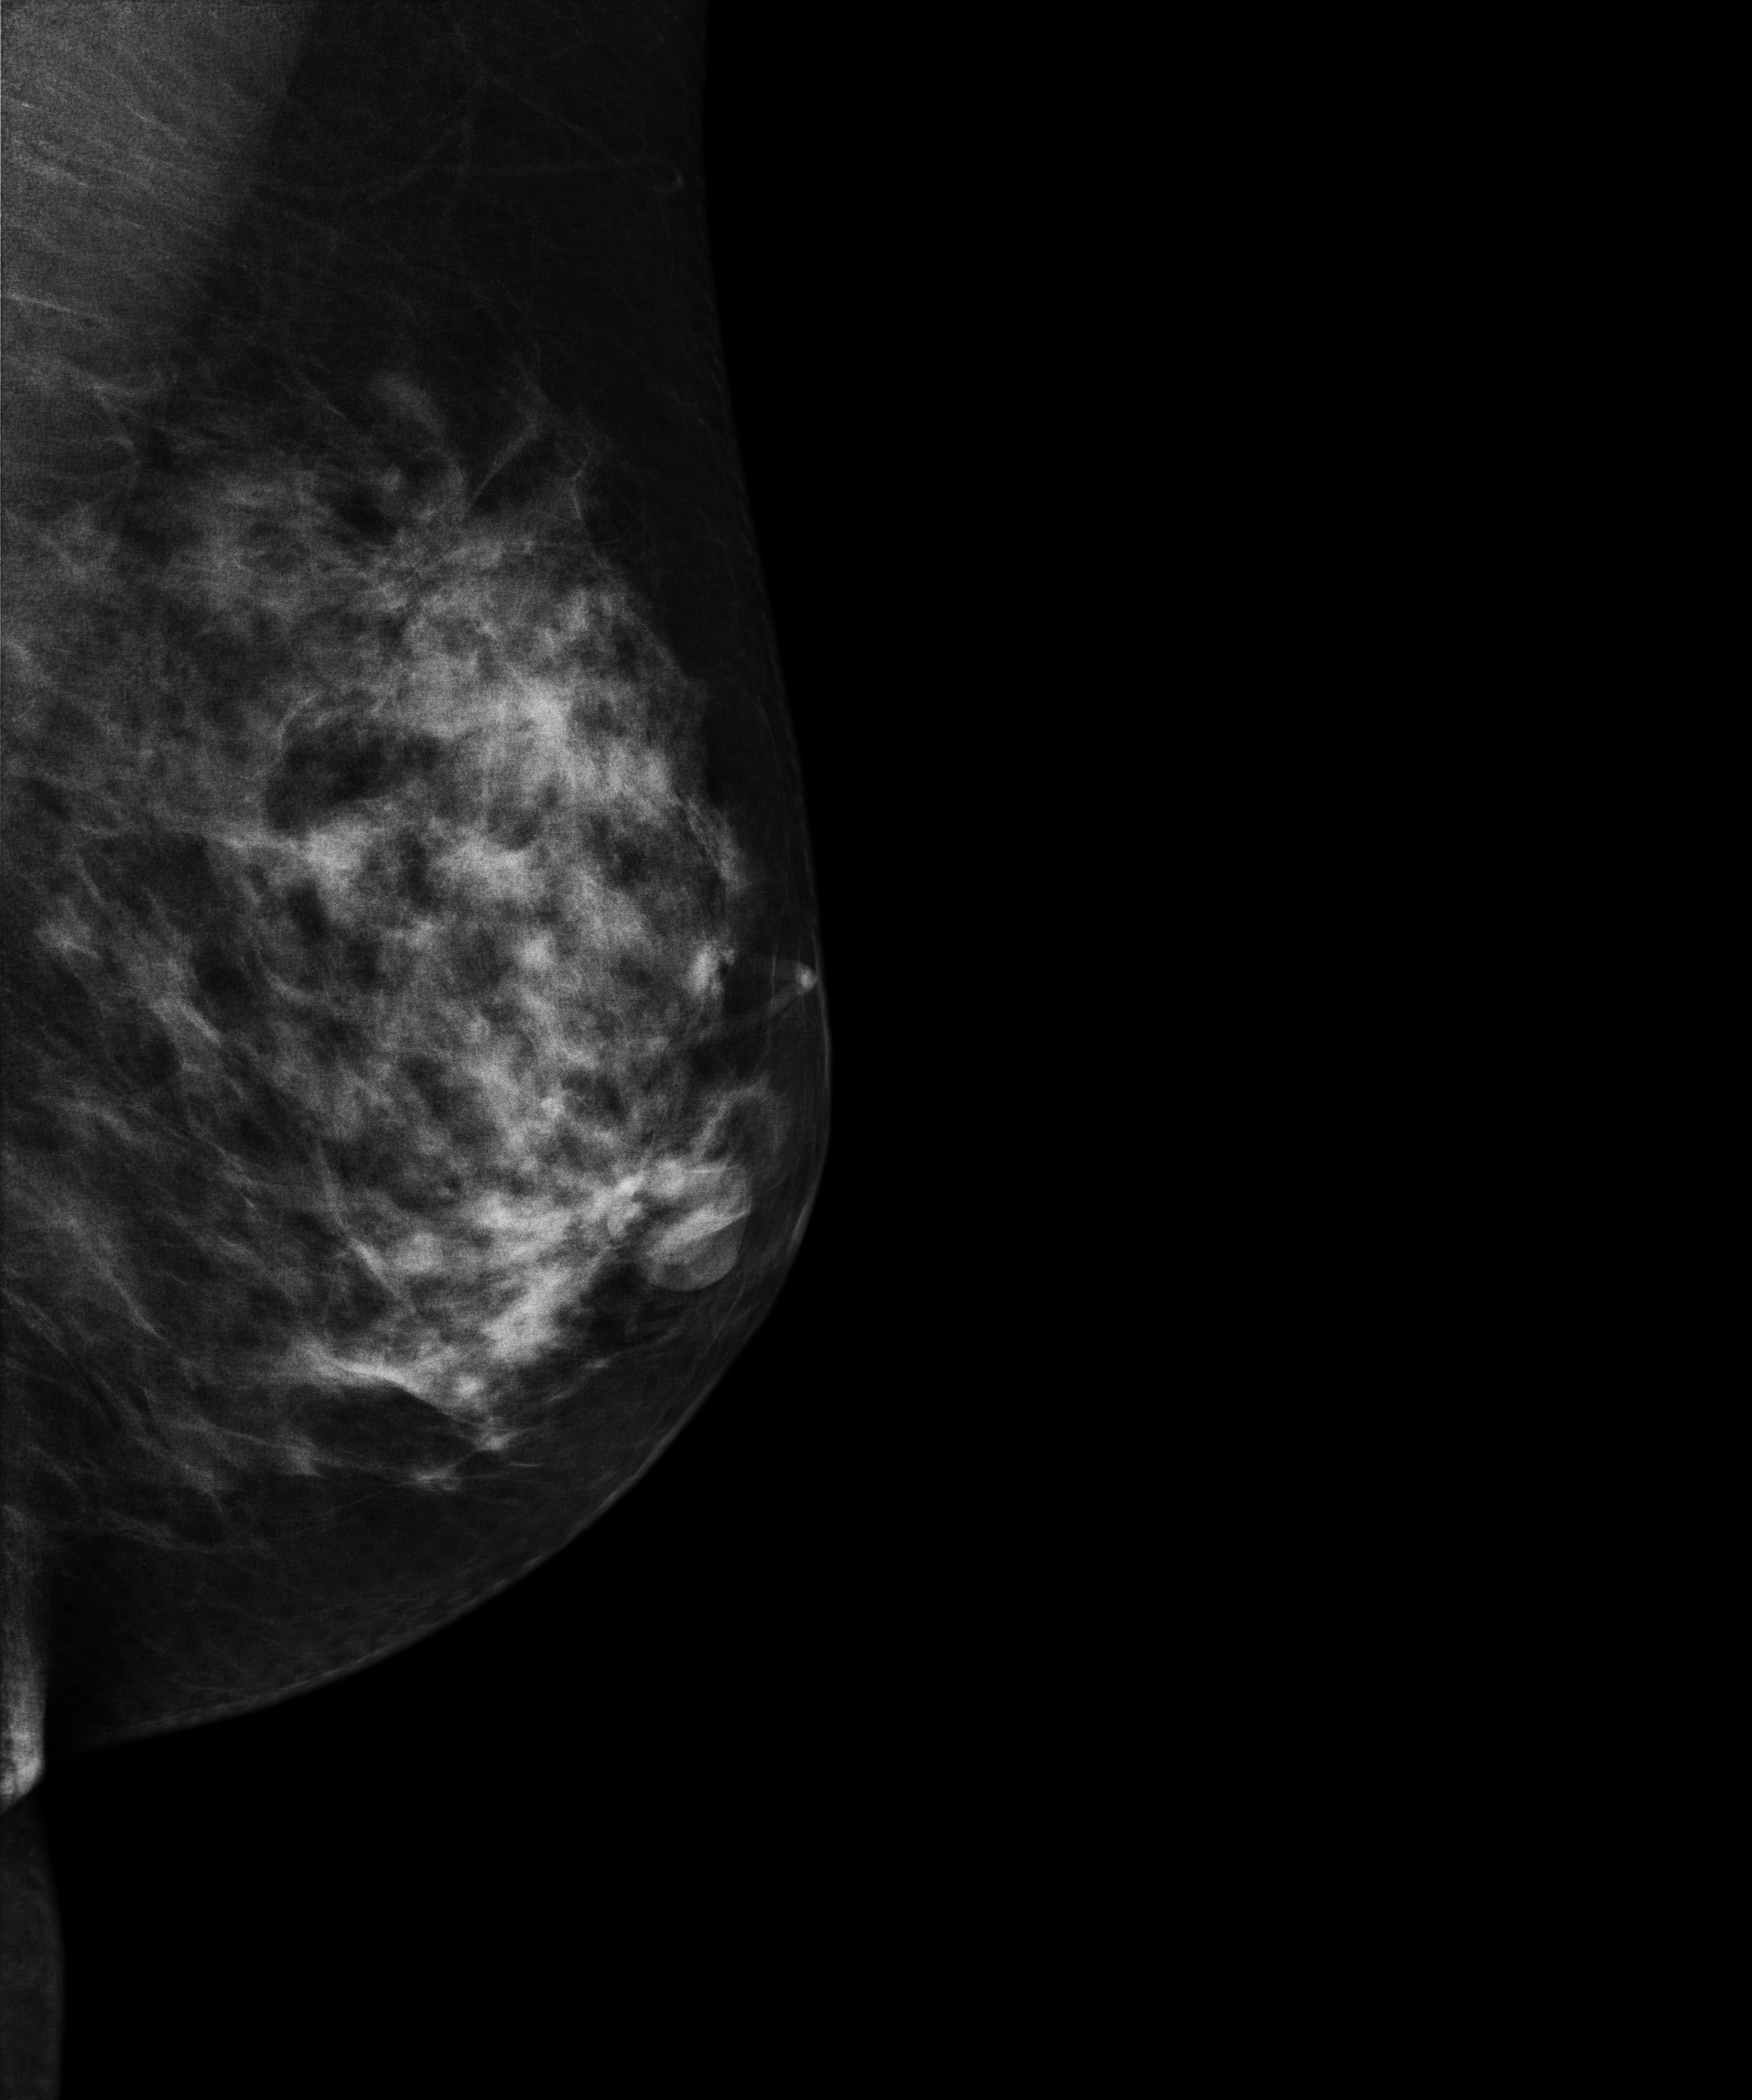
Left-breast mammogram, medio-lateral oblique. 50 y/o patient.
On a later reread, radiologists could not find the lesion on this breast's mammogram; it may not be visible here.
This breast has a mass, biopsy-proven malignant.